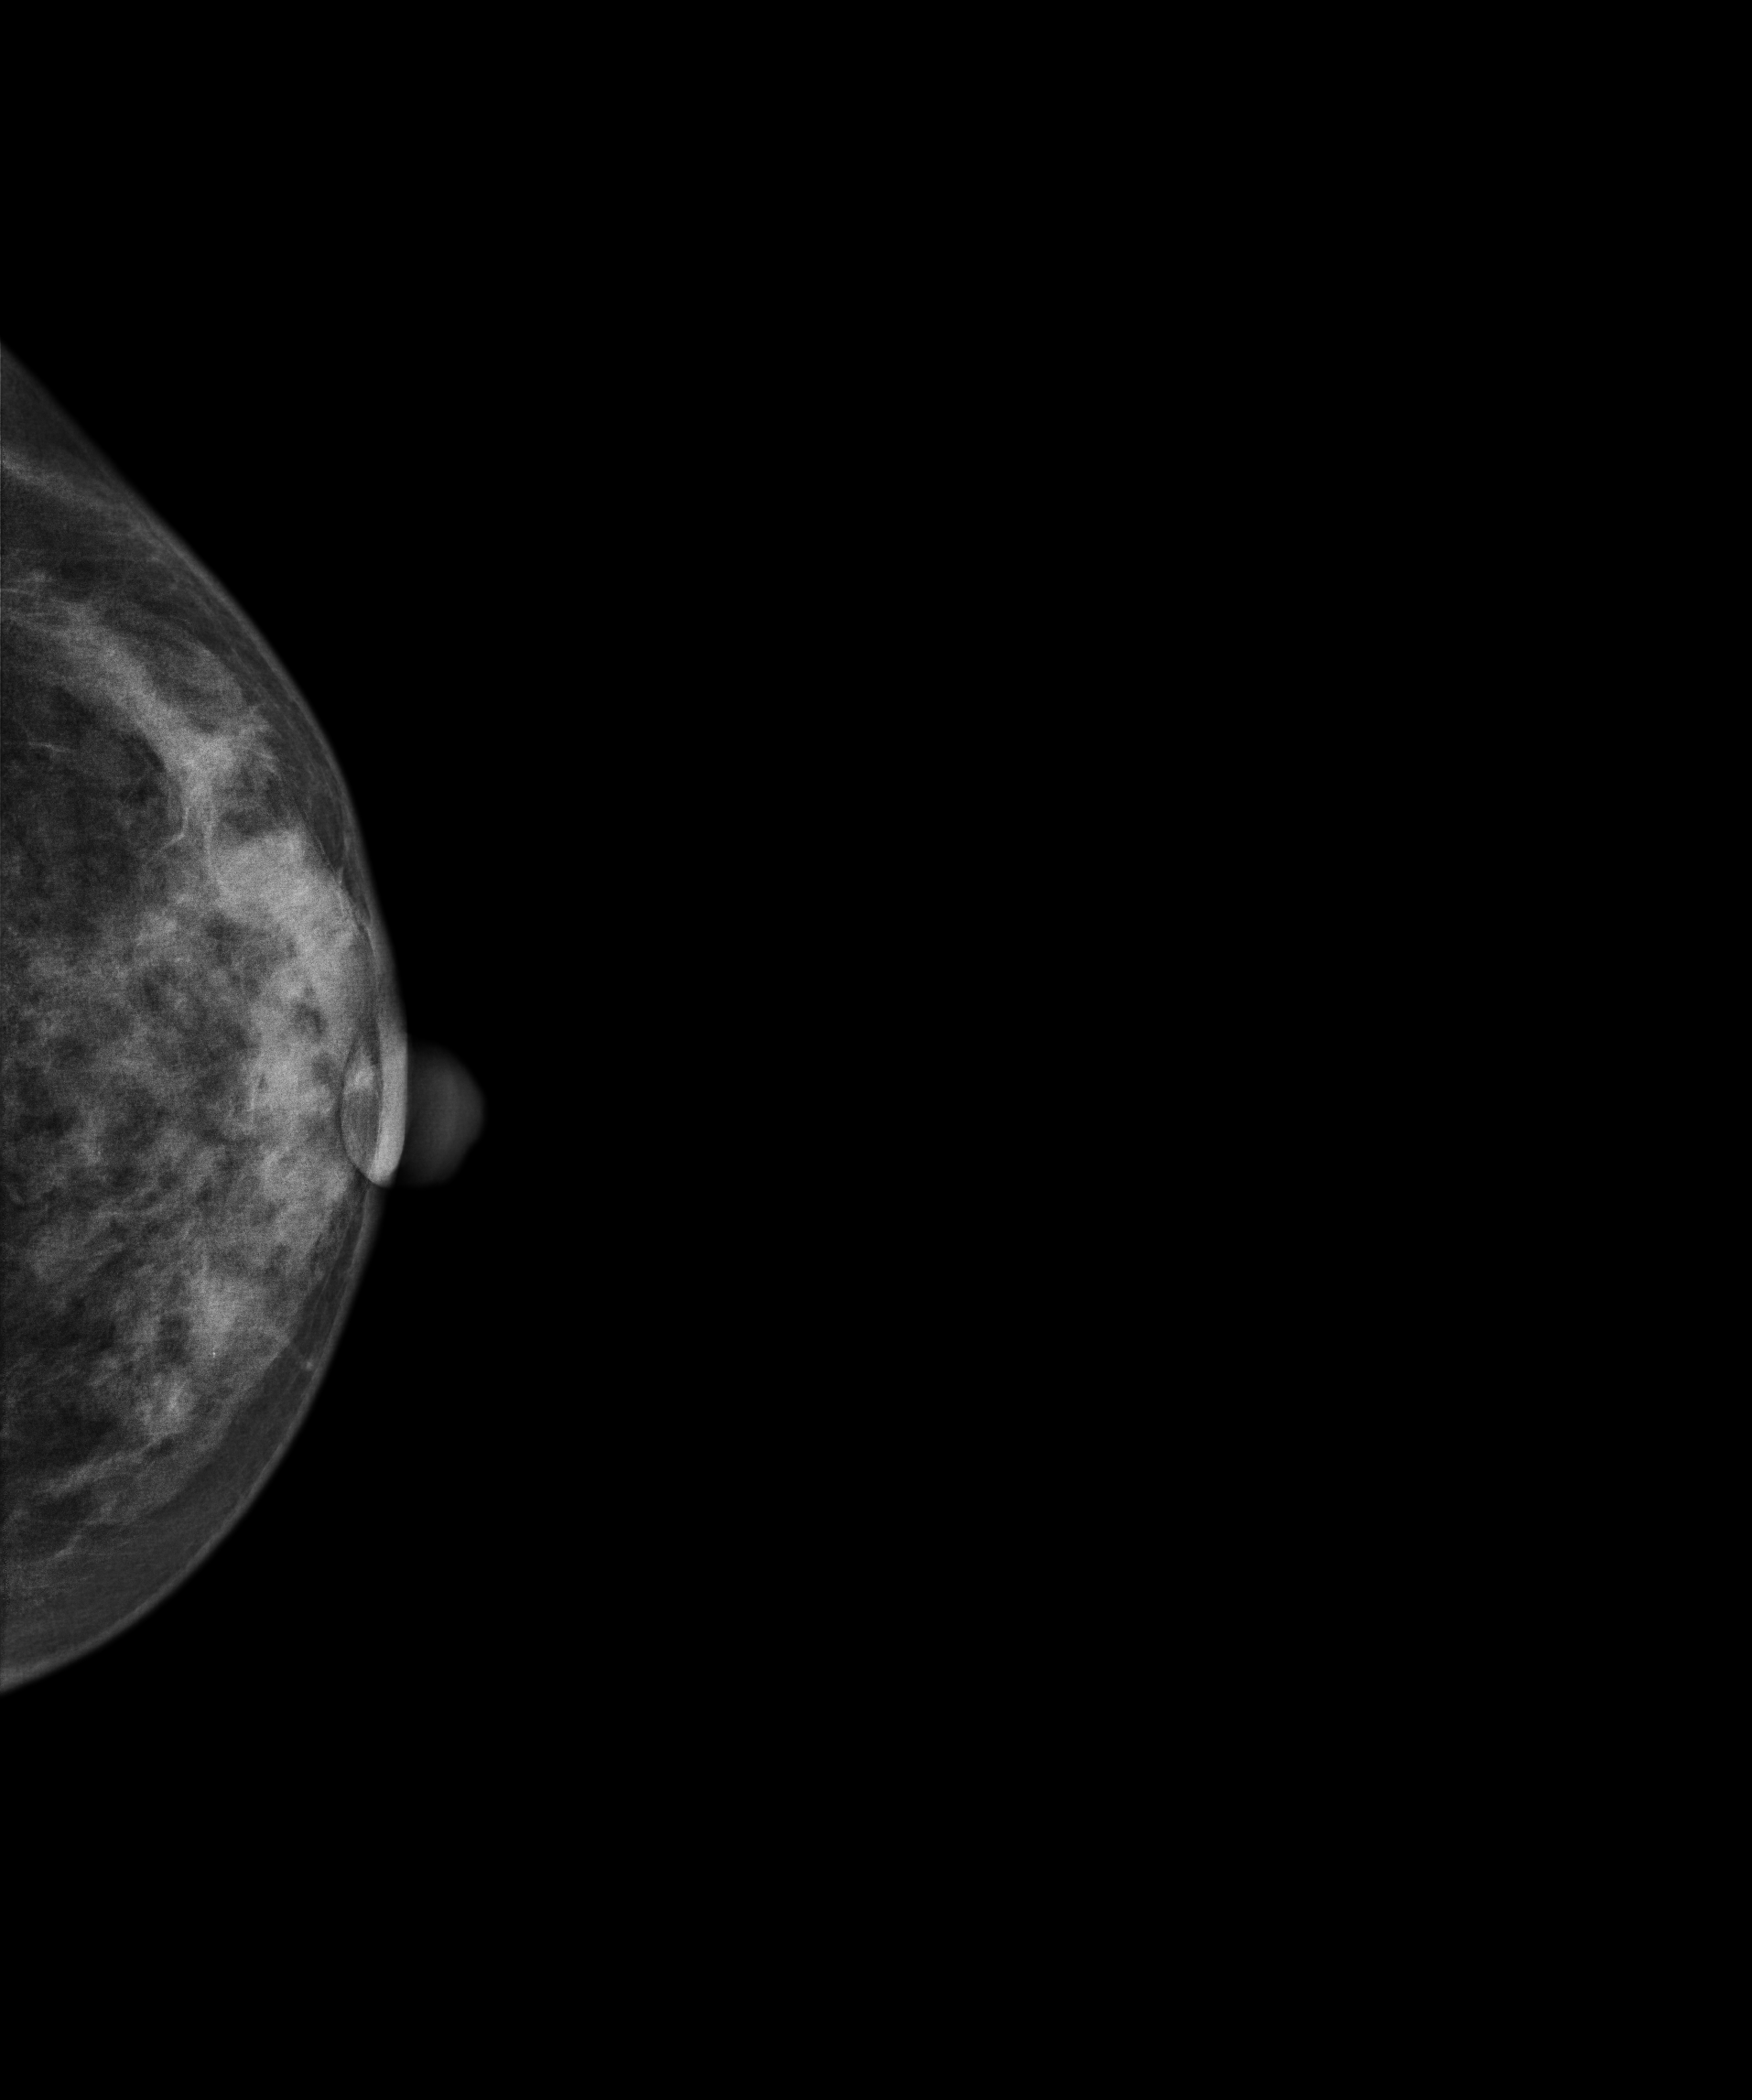
Digital mammography. Left breast, cranio-caudal projection. 46-year-old patient.
This breast has a mass, biopsy-proven malignant. Molecular subtype: luminal B.